Left-breast mammogram, cranio-caudal. 66-year-old patient.
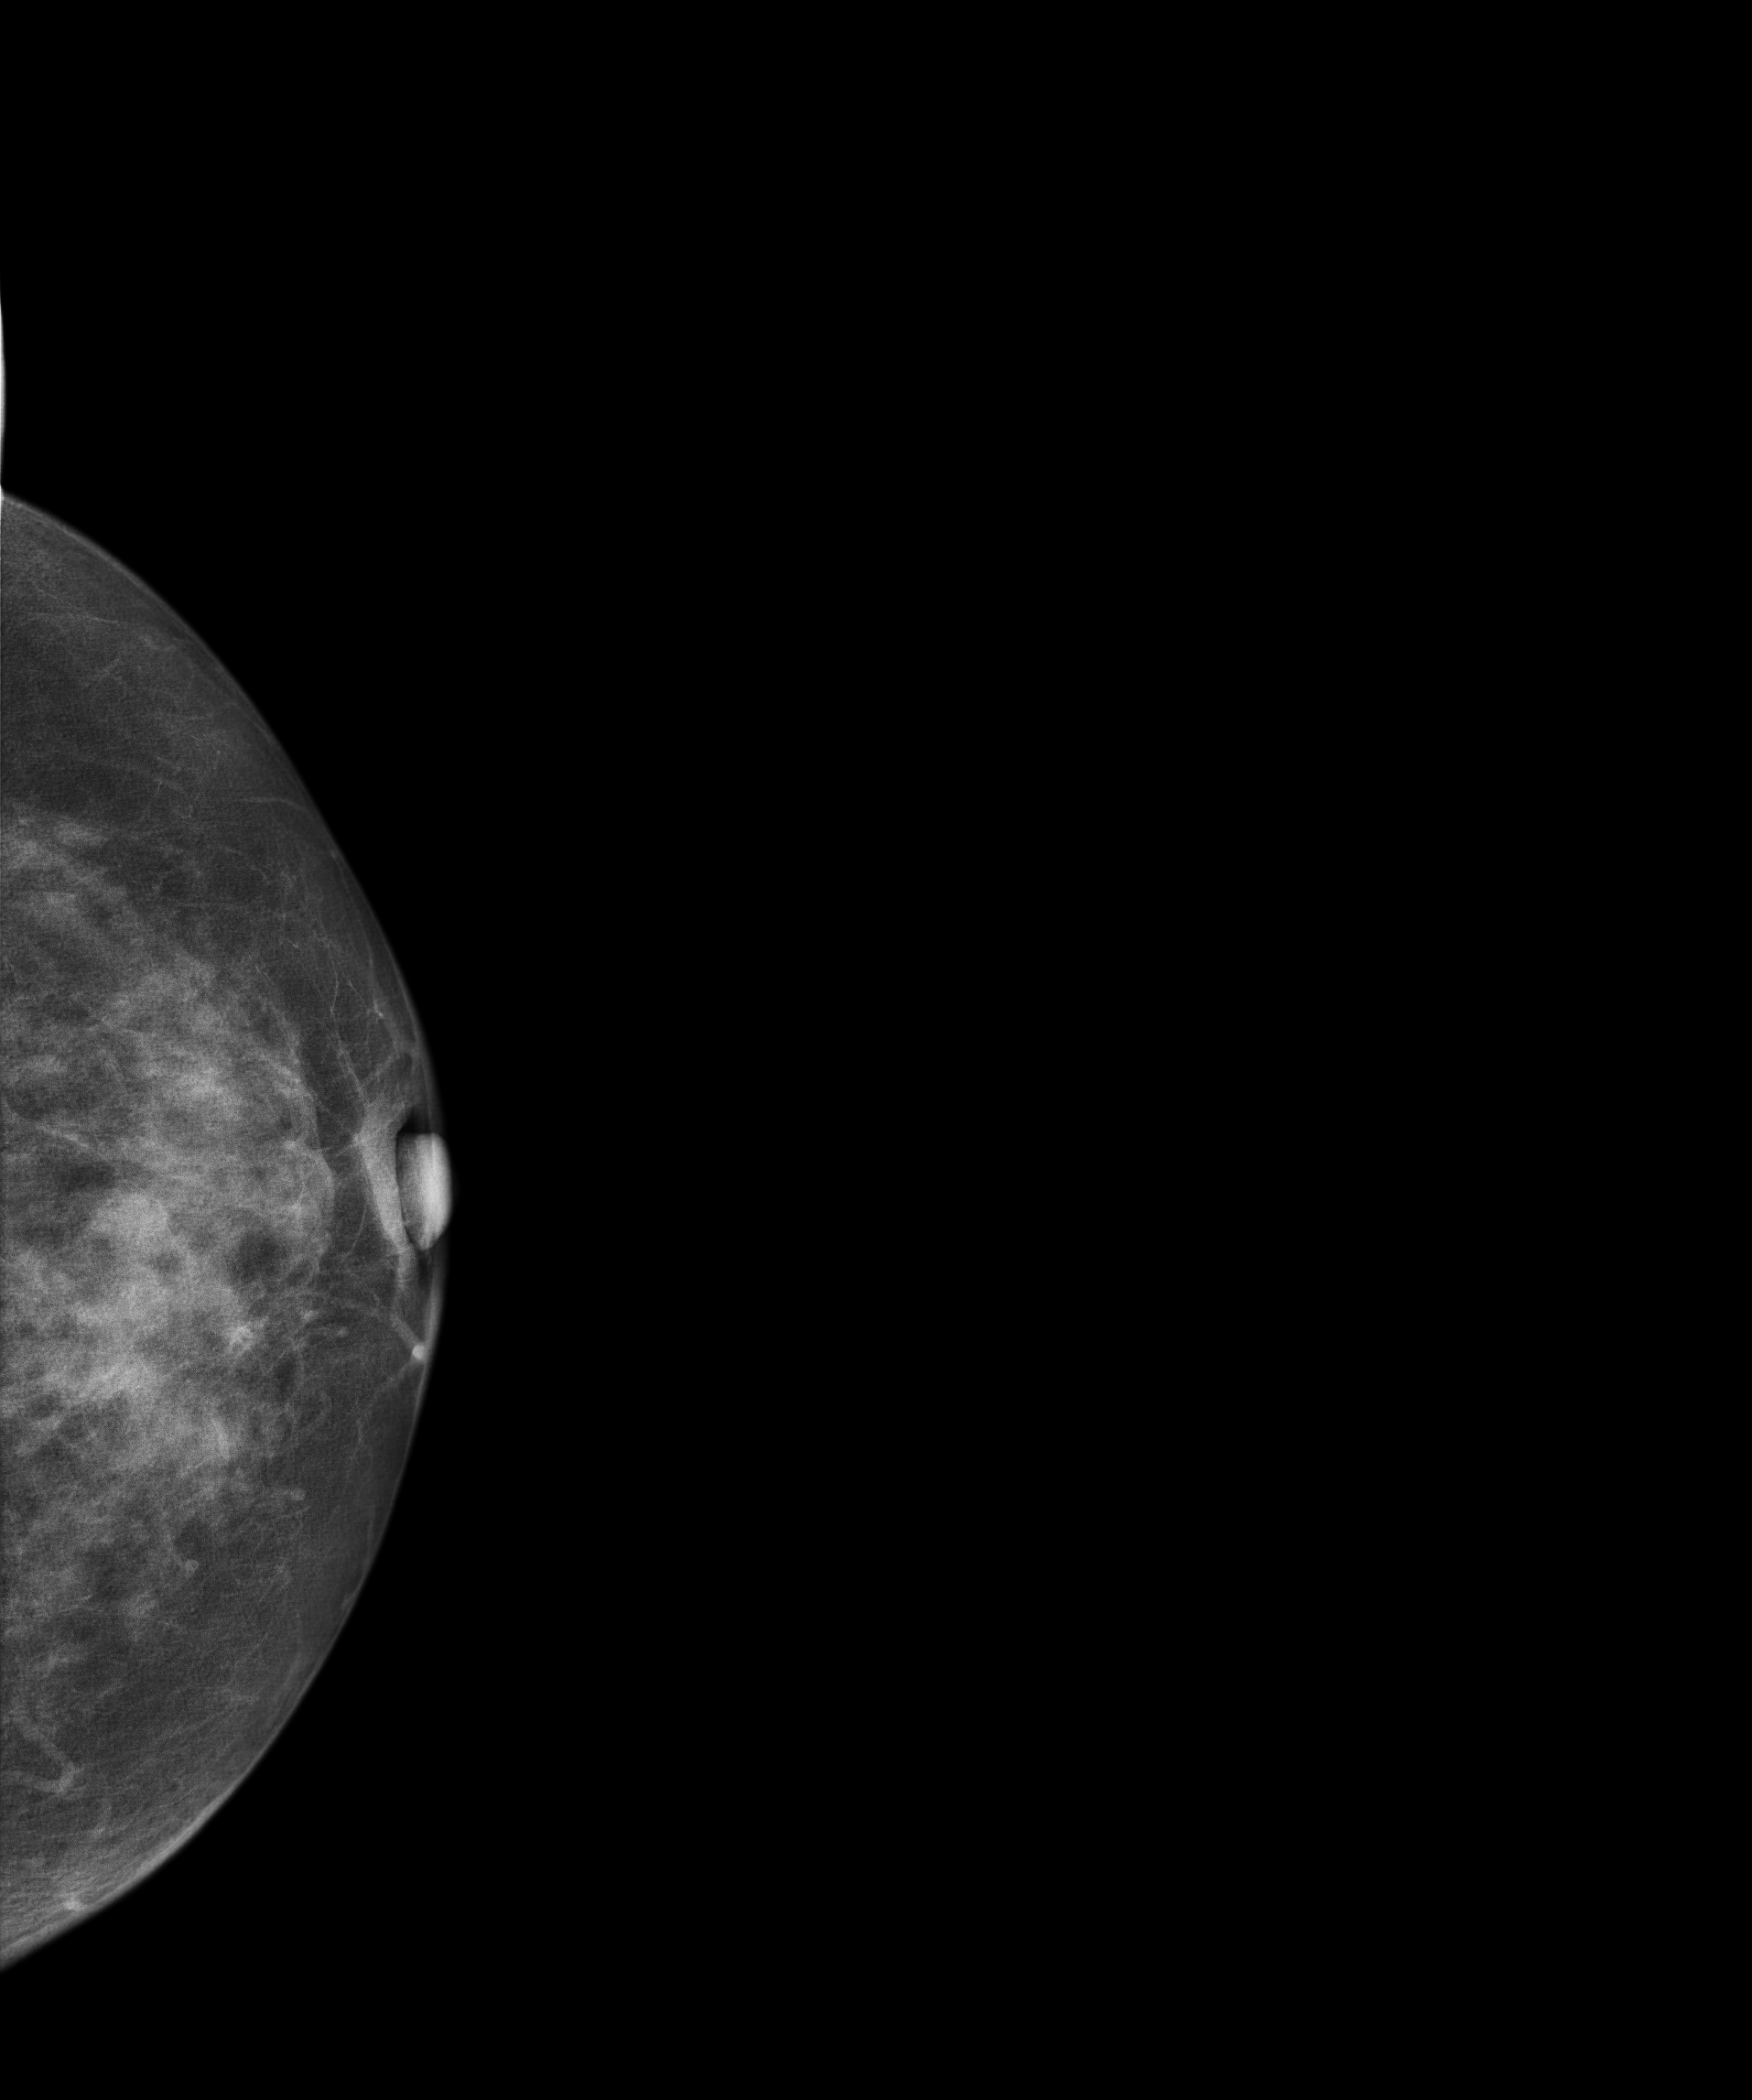
Contralateral breast — no documented abnormality on this side.